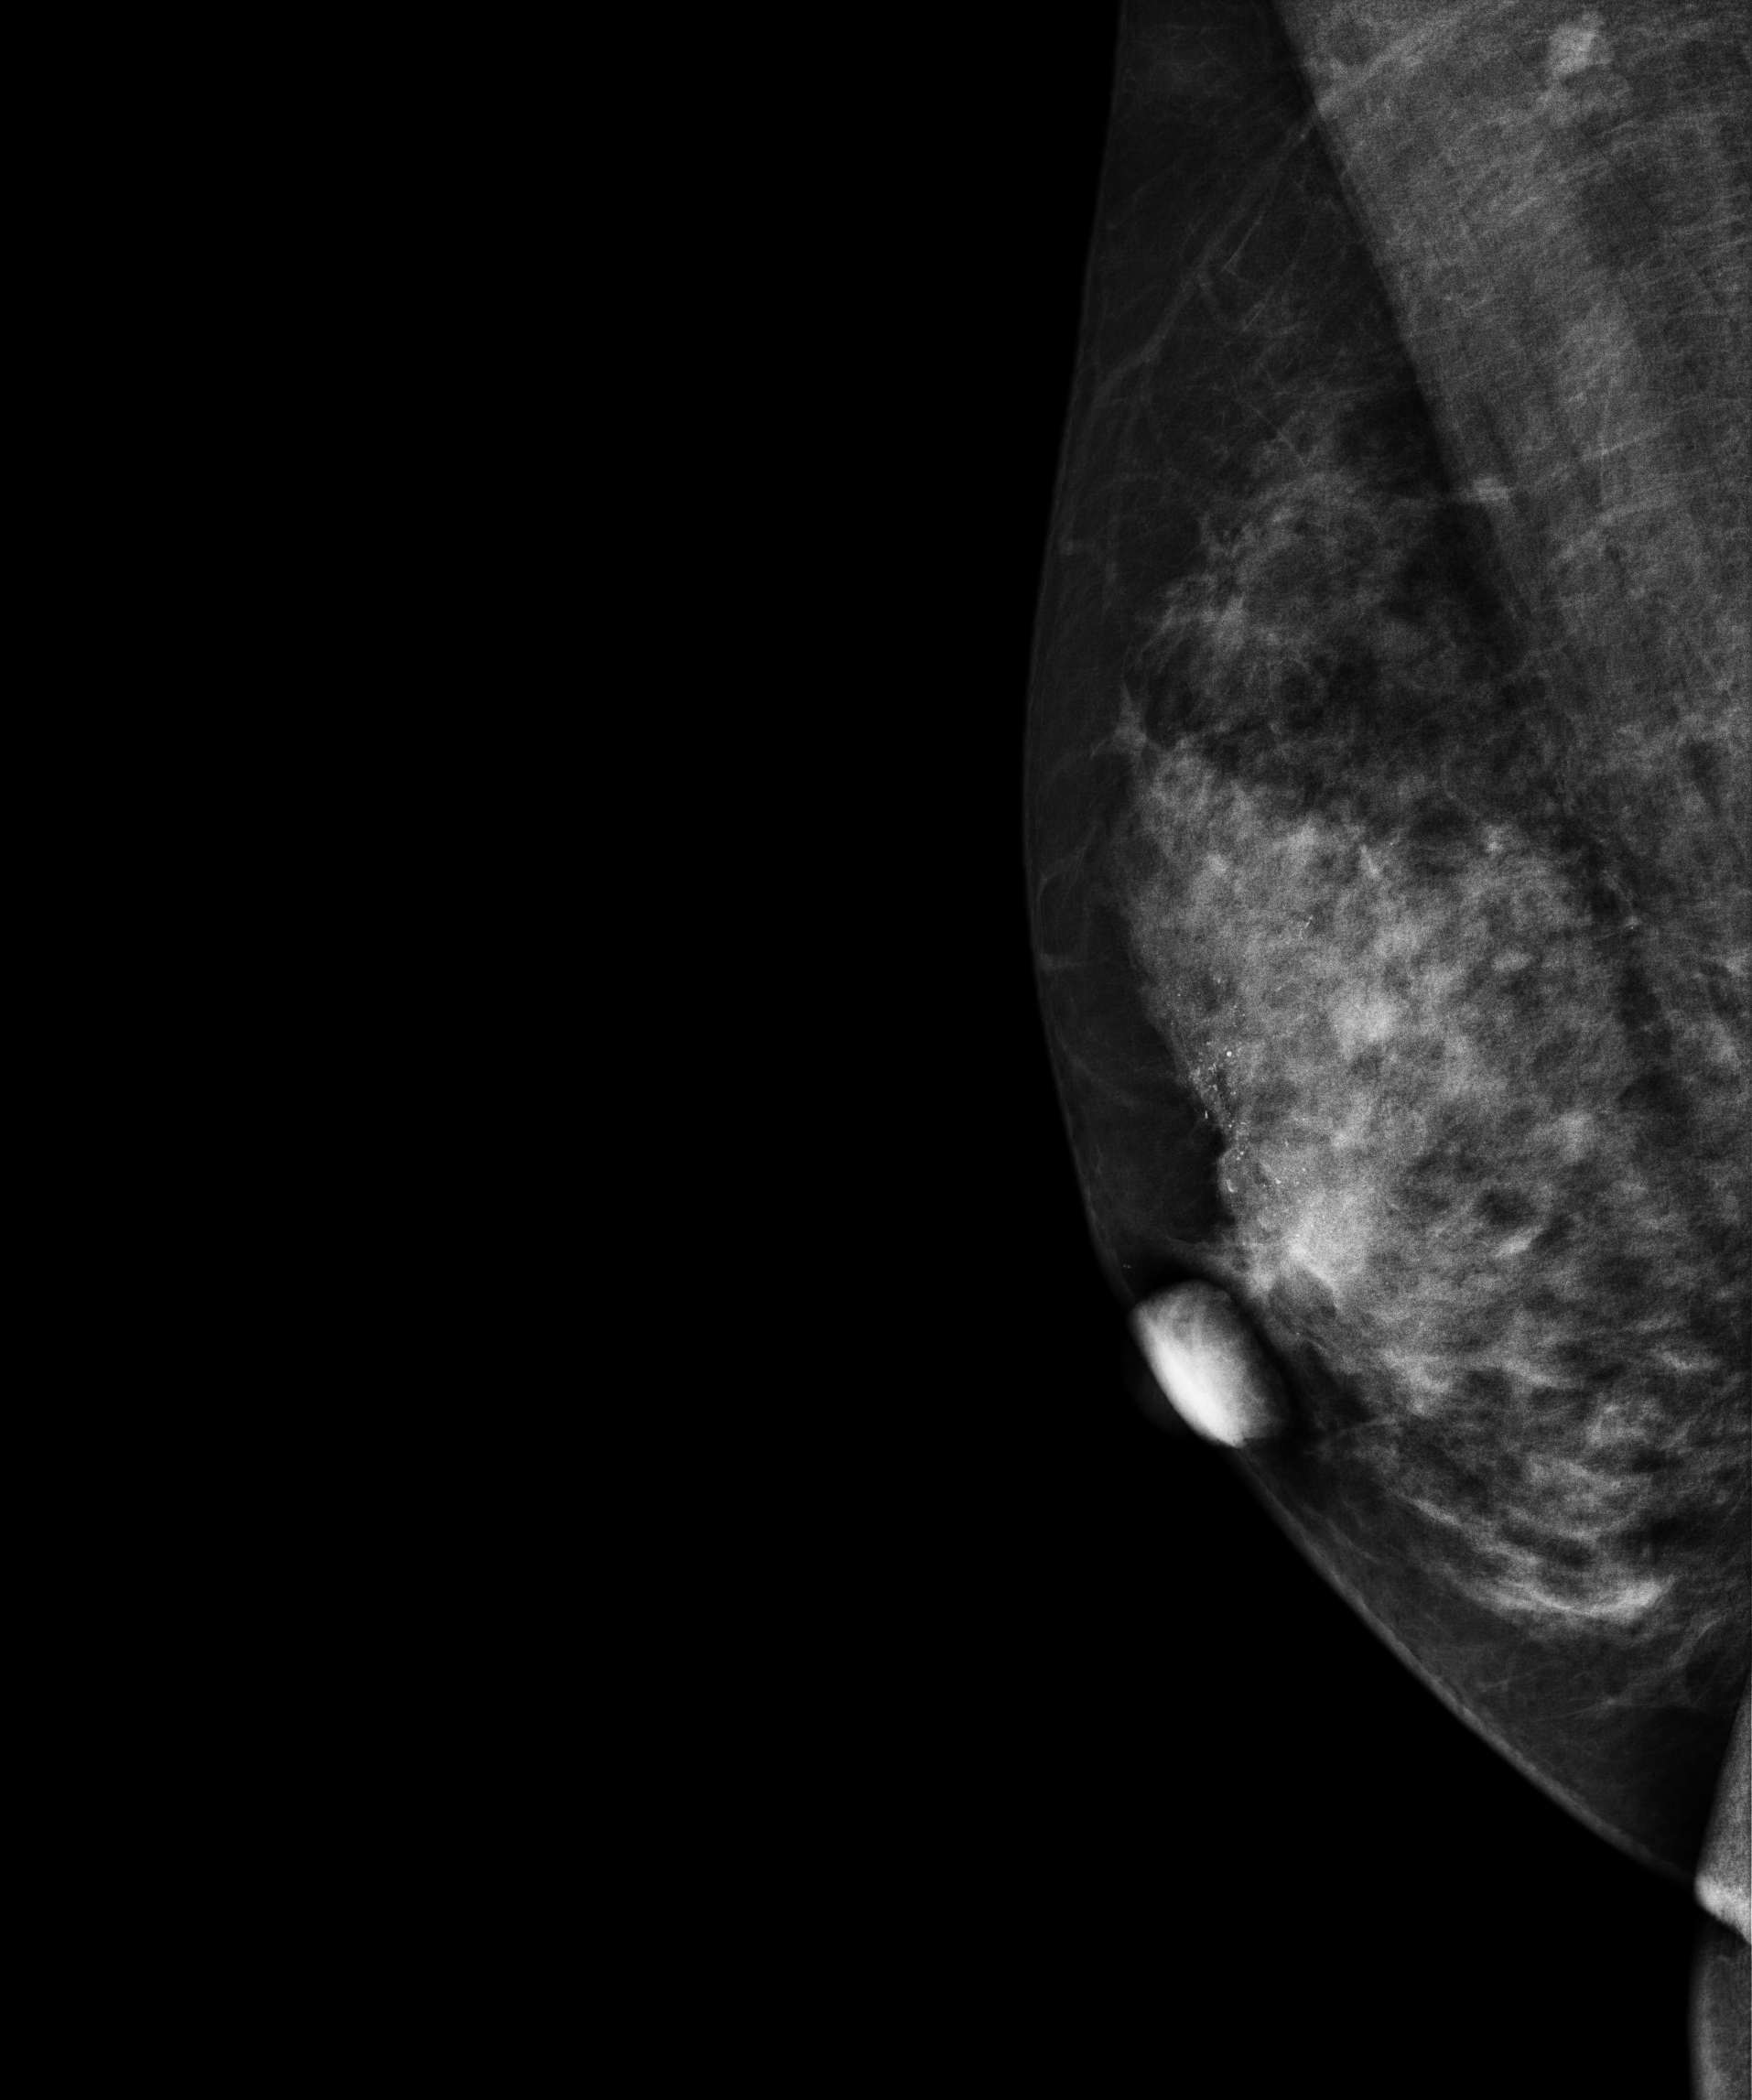
Mammogram, right breast, MLO view. 60-year-old patient.
This breast has calcifications, biopsy-proven malignant.